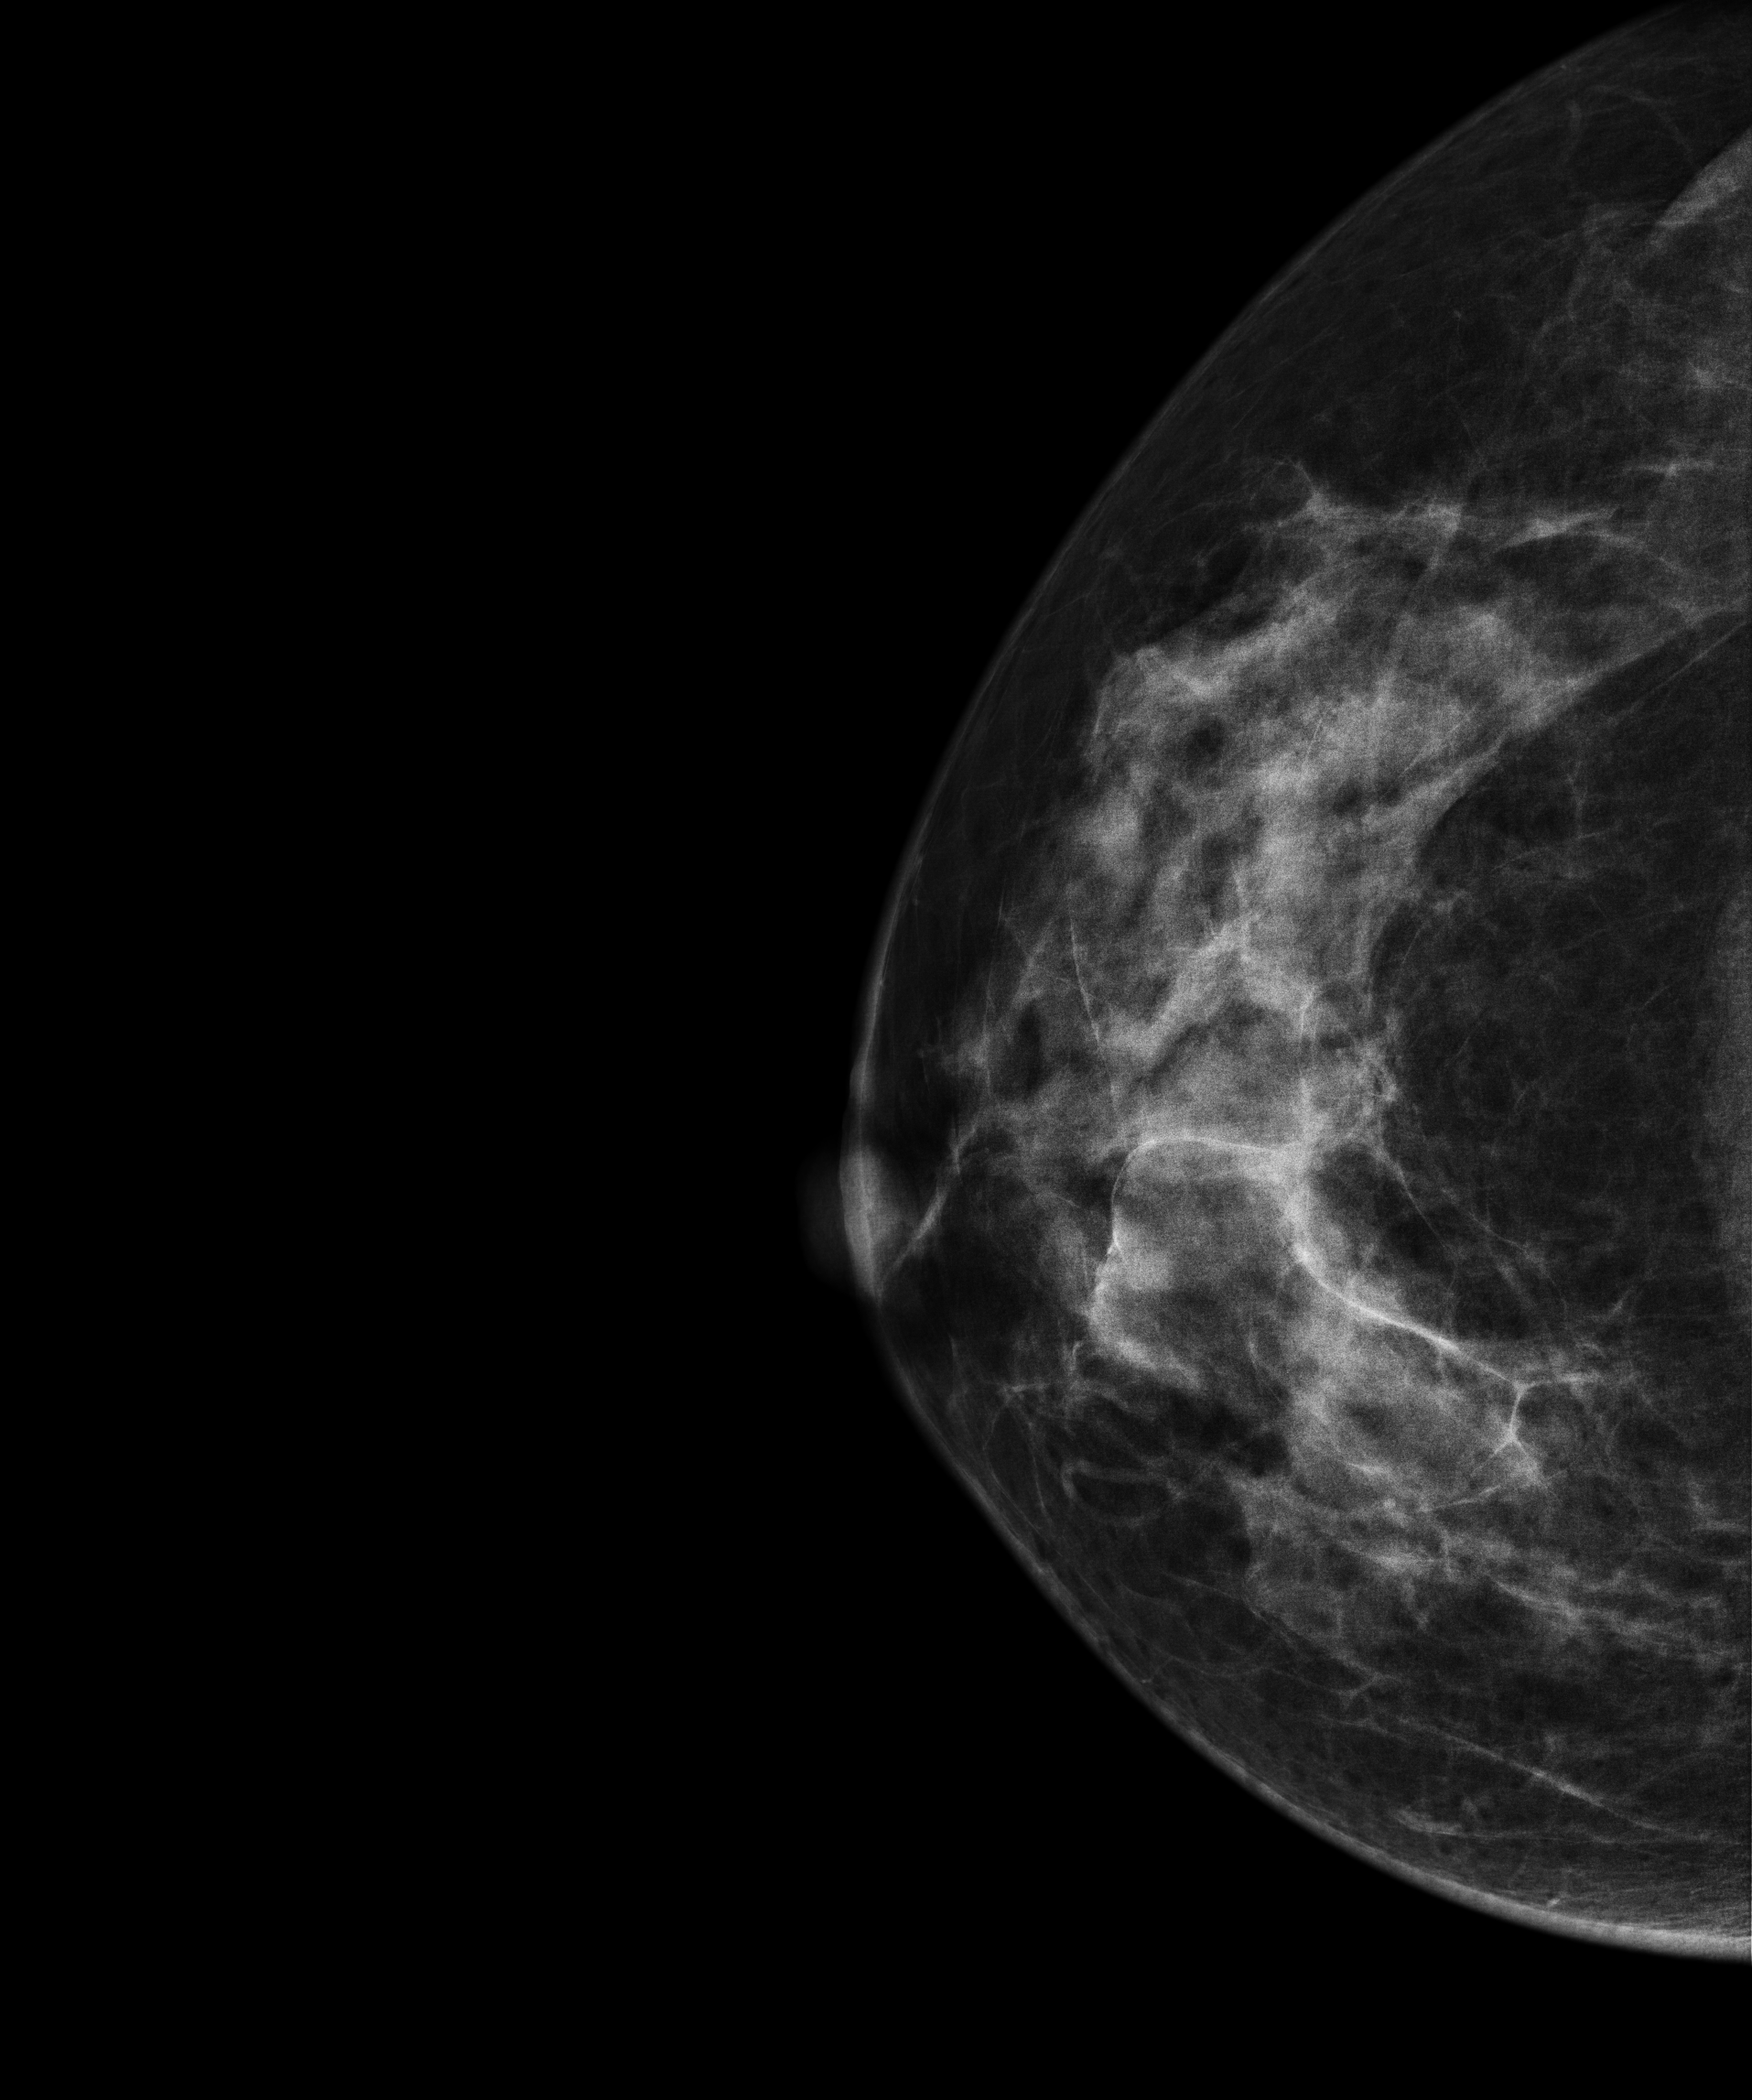
Mammogram — right cranio-caudal. 43 y/o patient.
This breast has a mass, histologically confirmed malignant. Molecular subtype: luminal A.